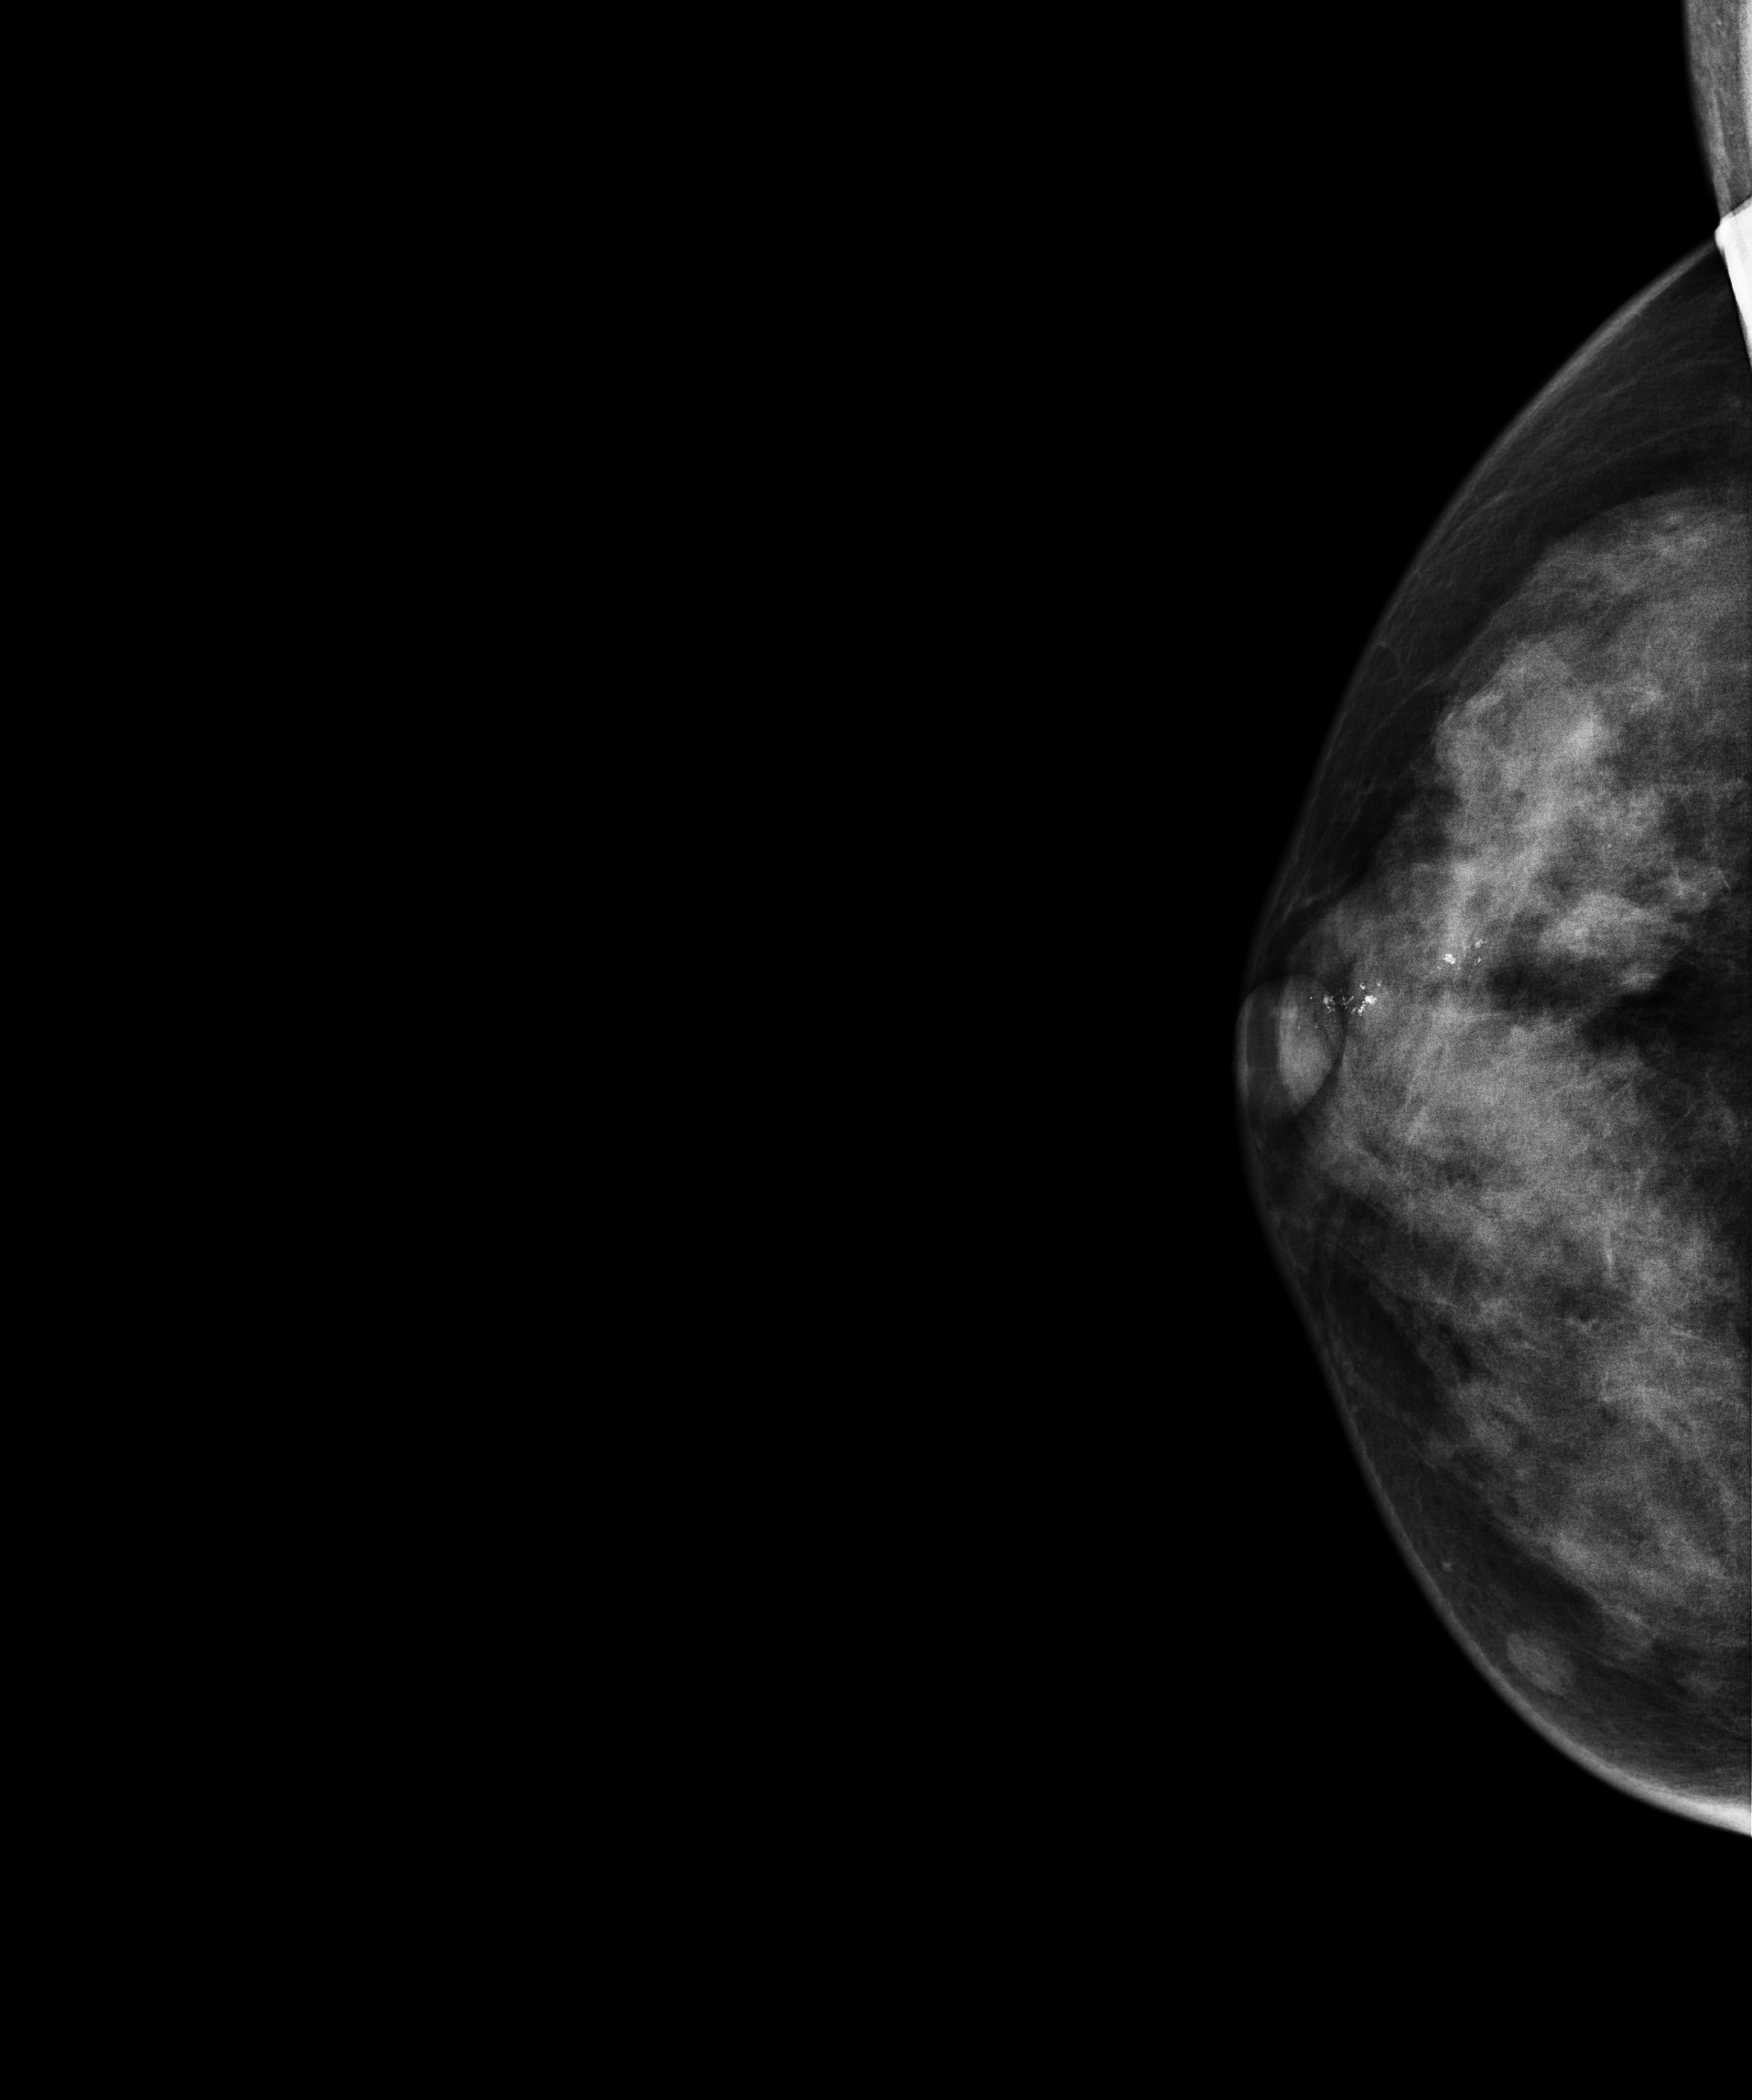
Mammogram, right breast, cranio-caudal view. 43-year-old patient.
This breast has calcifications, histologically confirmed malignant.